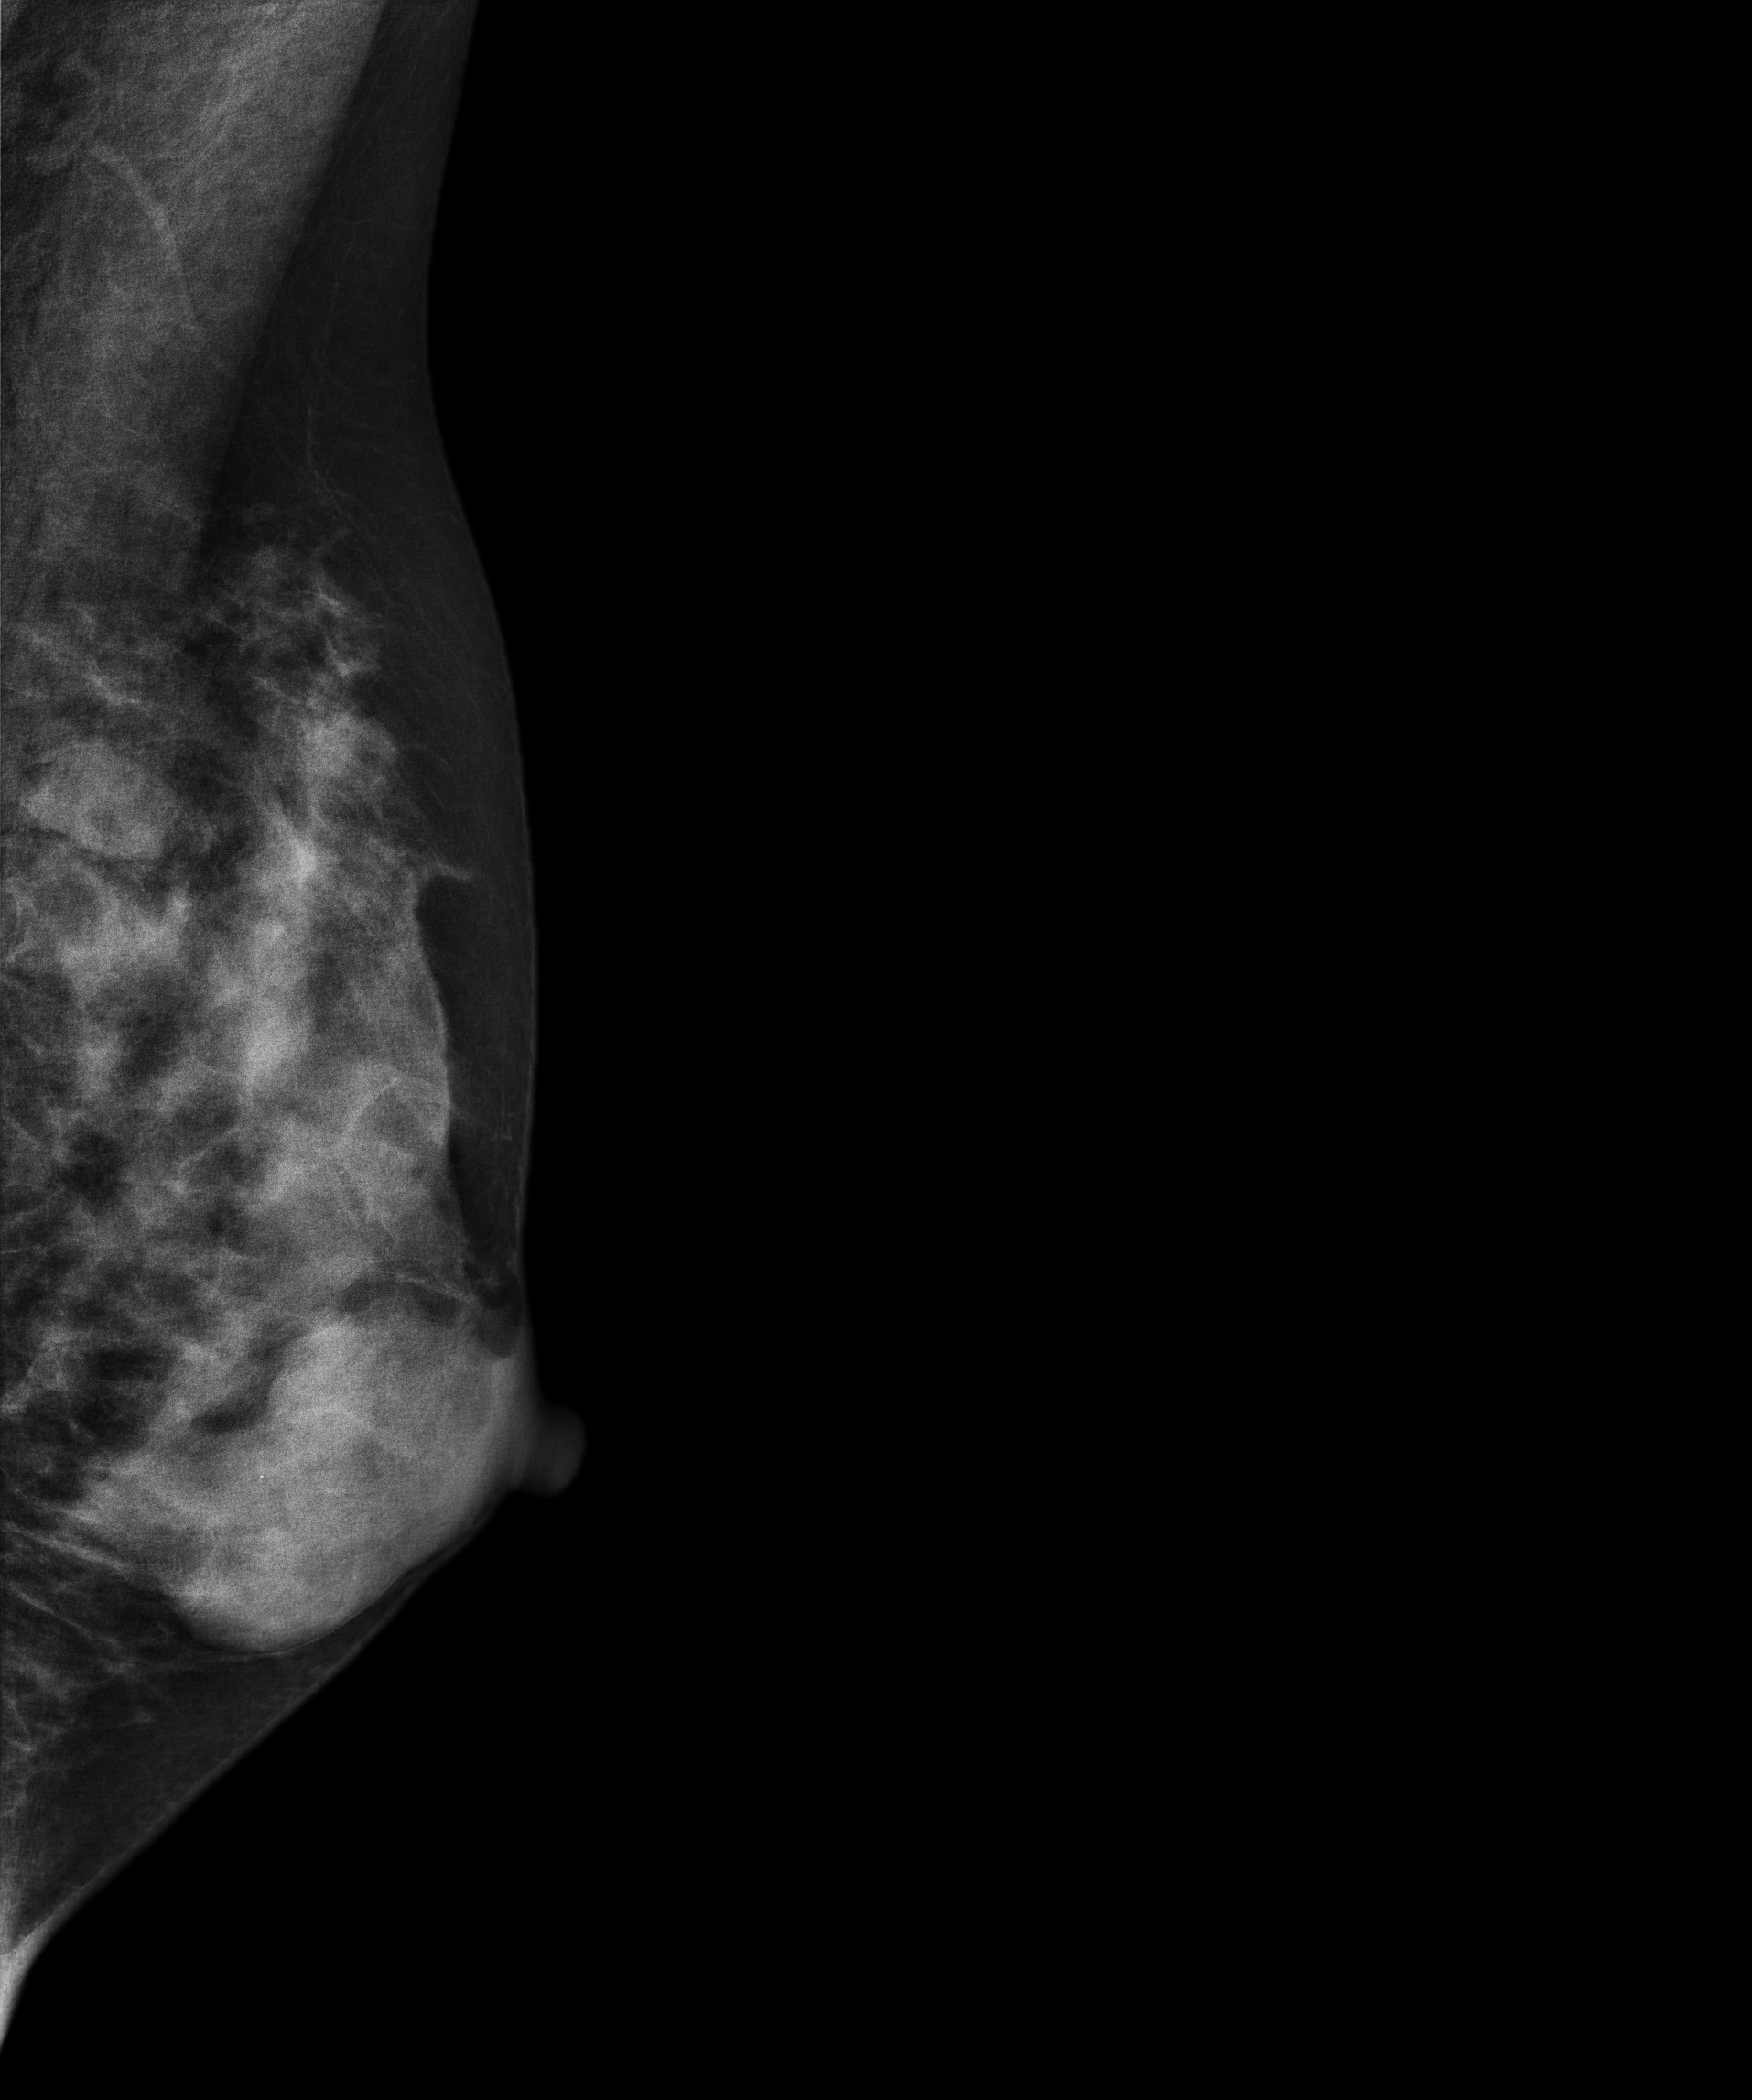
Digital mammography. Left breast, medio-lateral oblique projection. 23-year-old patient.
This breast has a mass, pathology-confirmed benign.